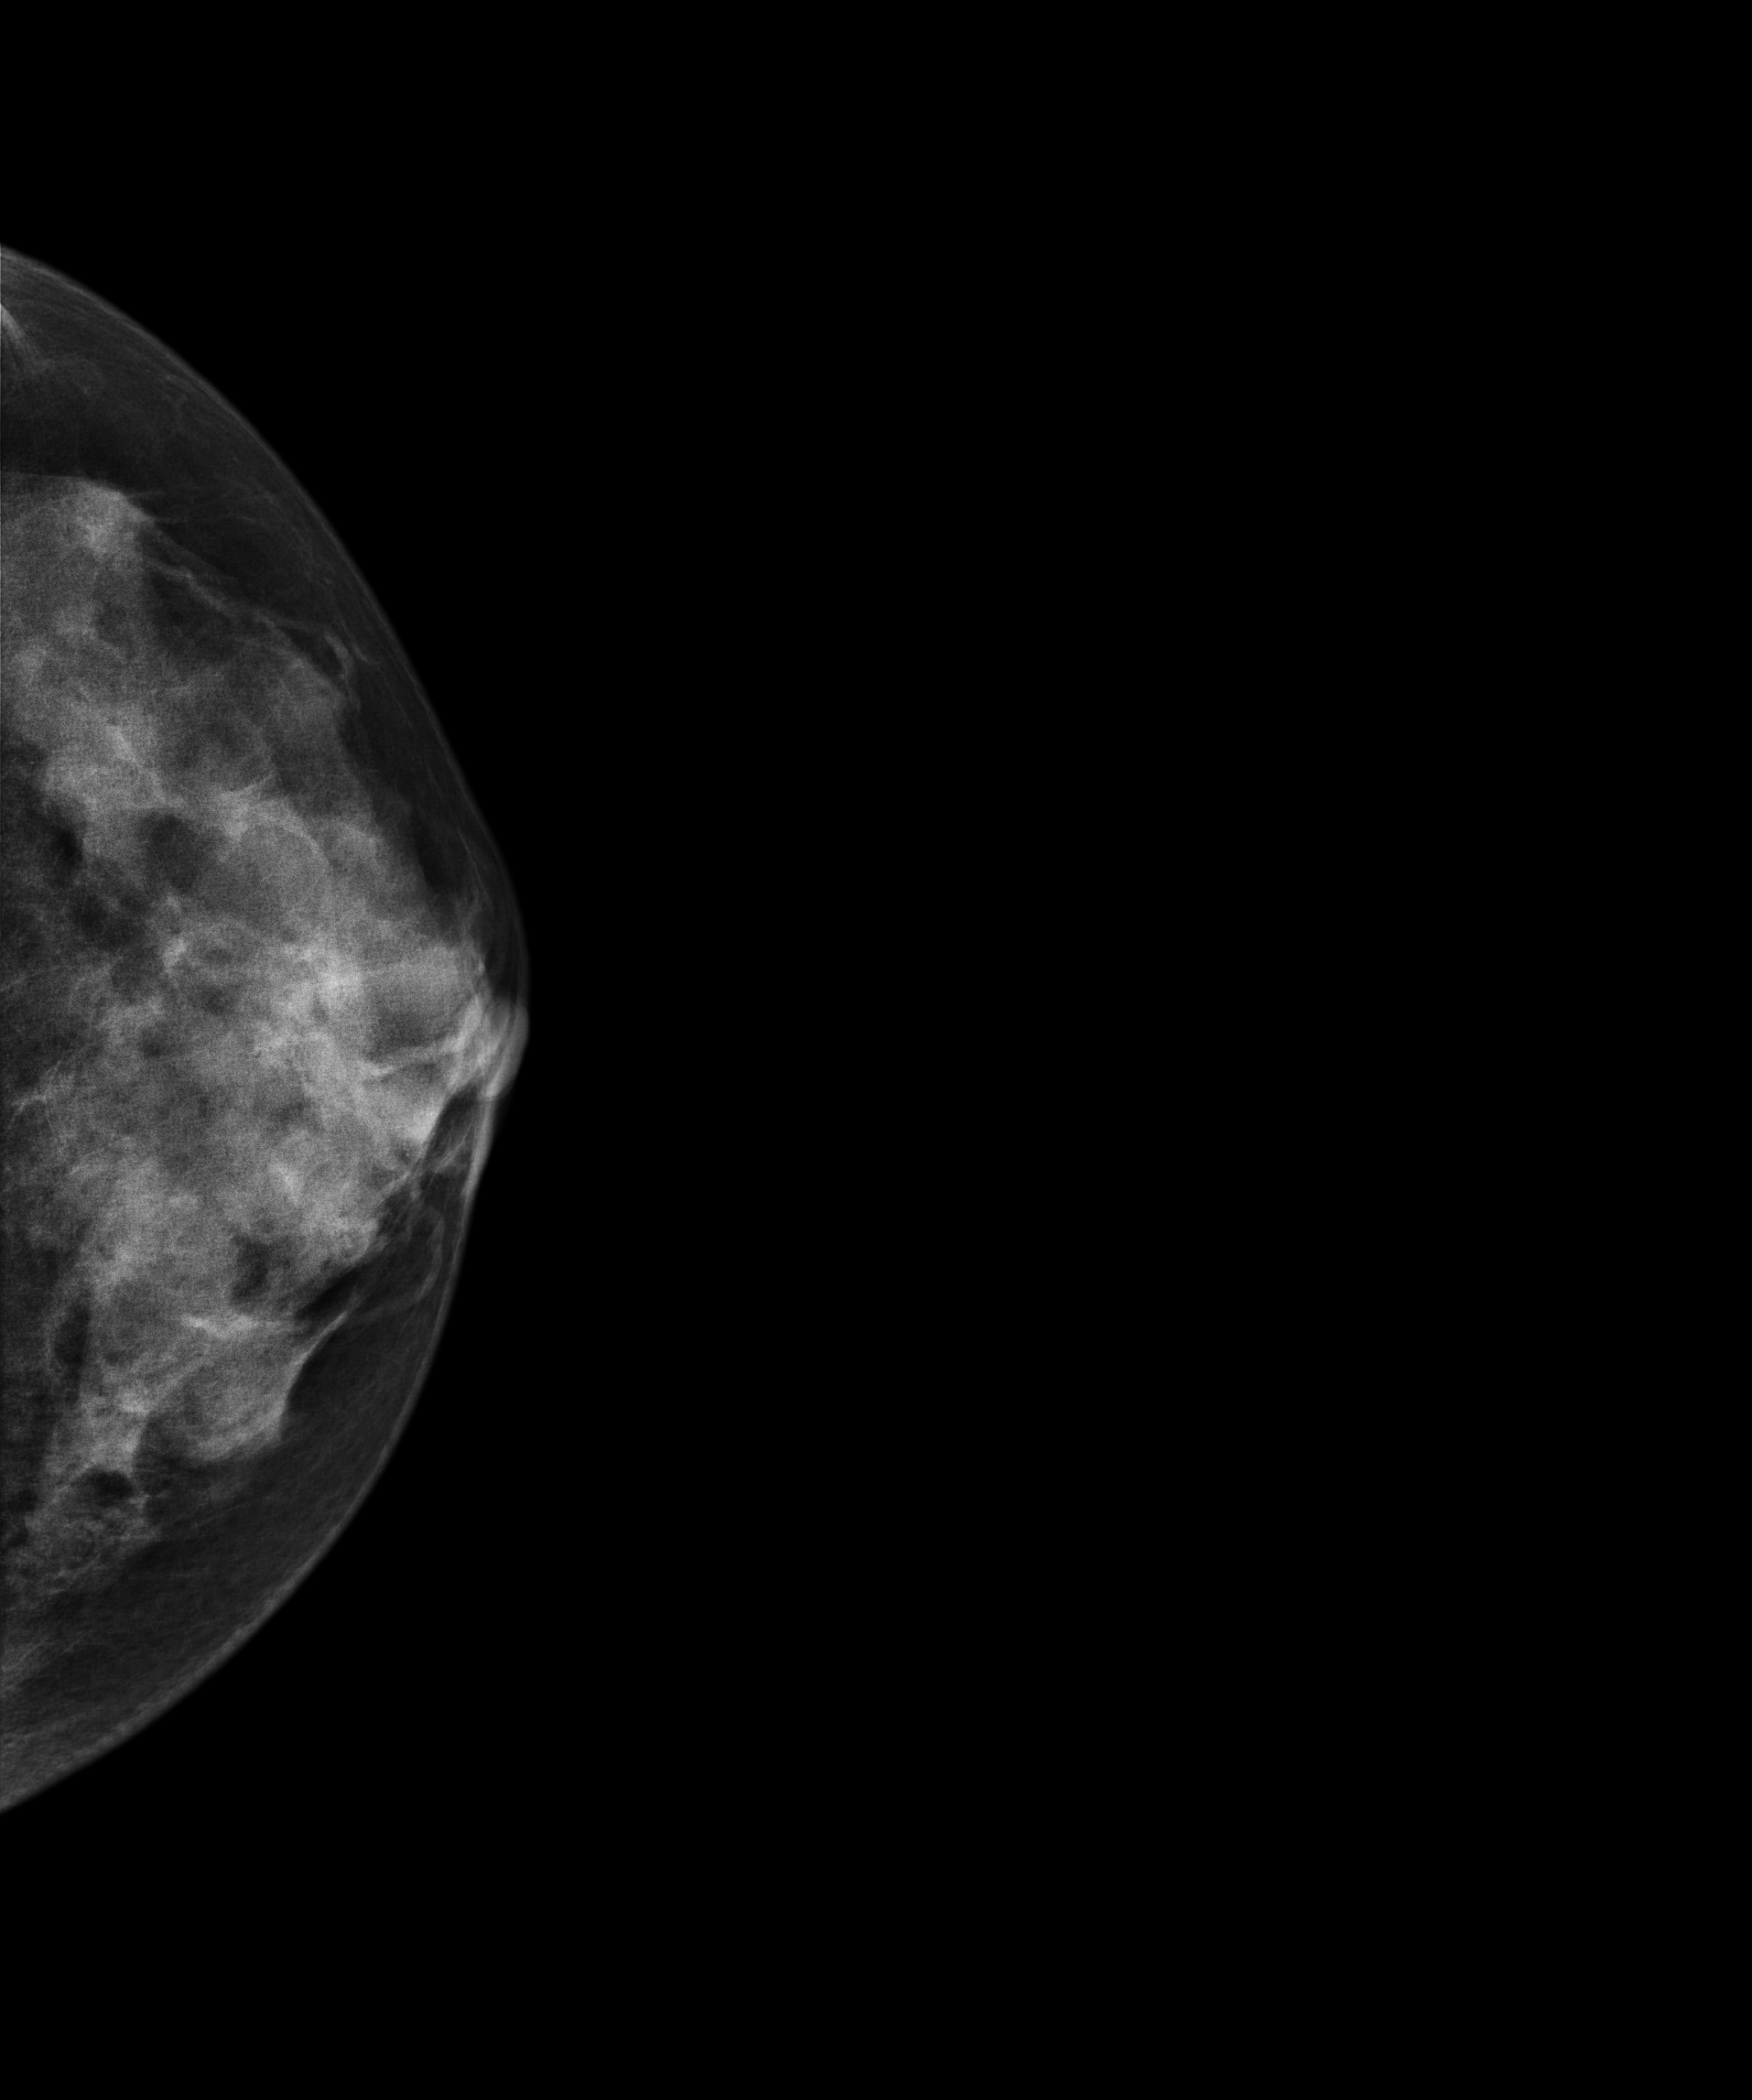
Digital mammography. Left breast, CC projection. Patient age 48.
Contralateral breast — no documented abnormality on this side.